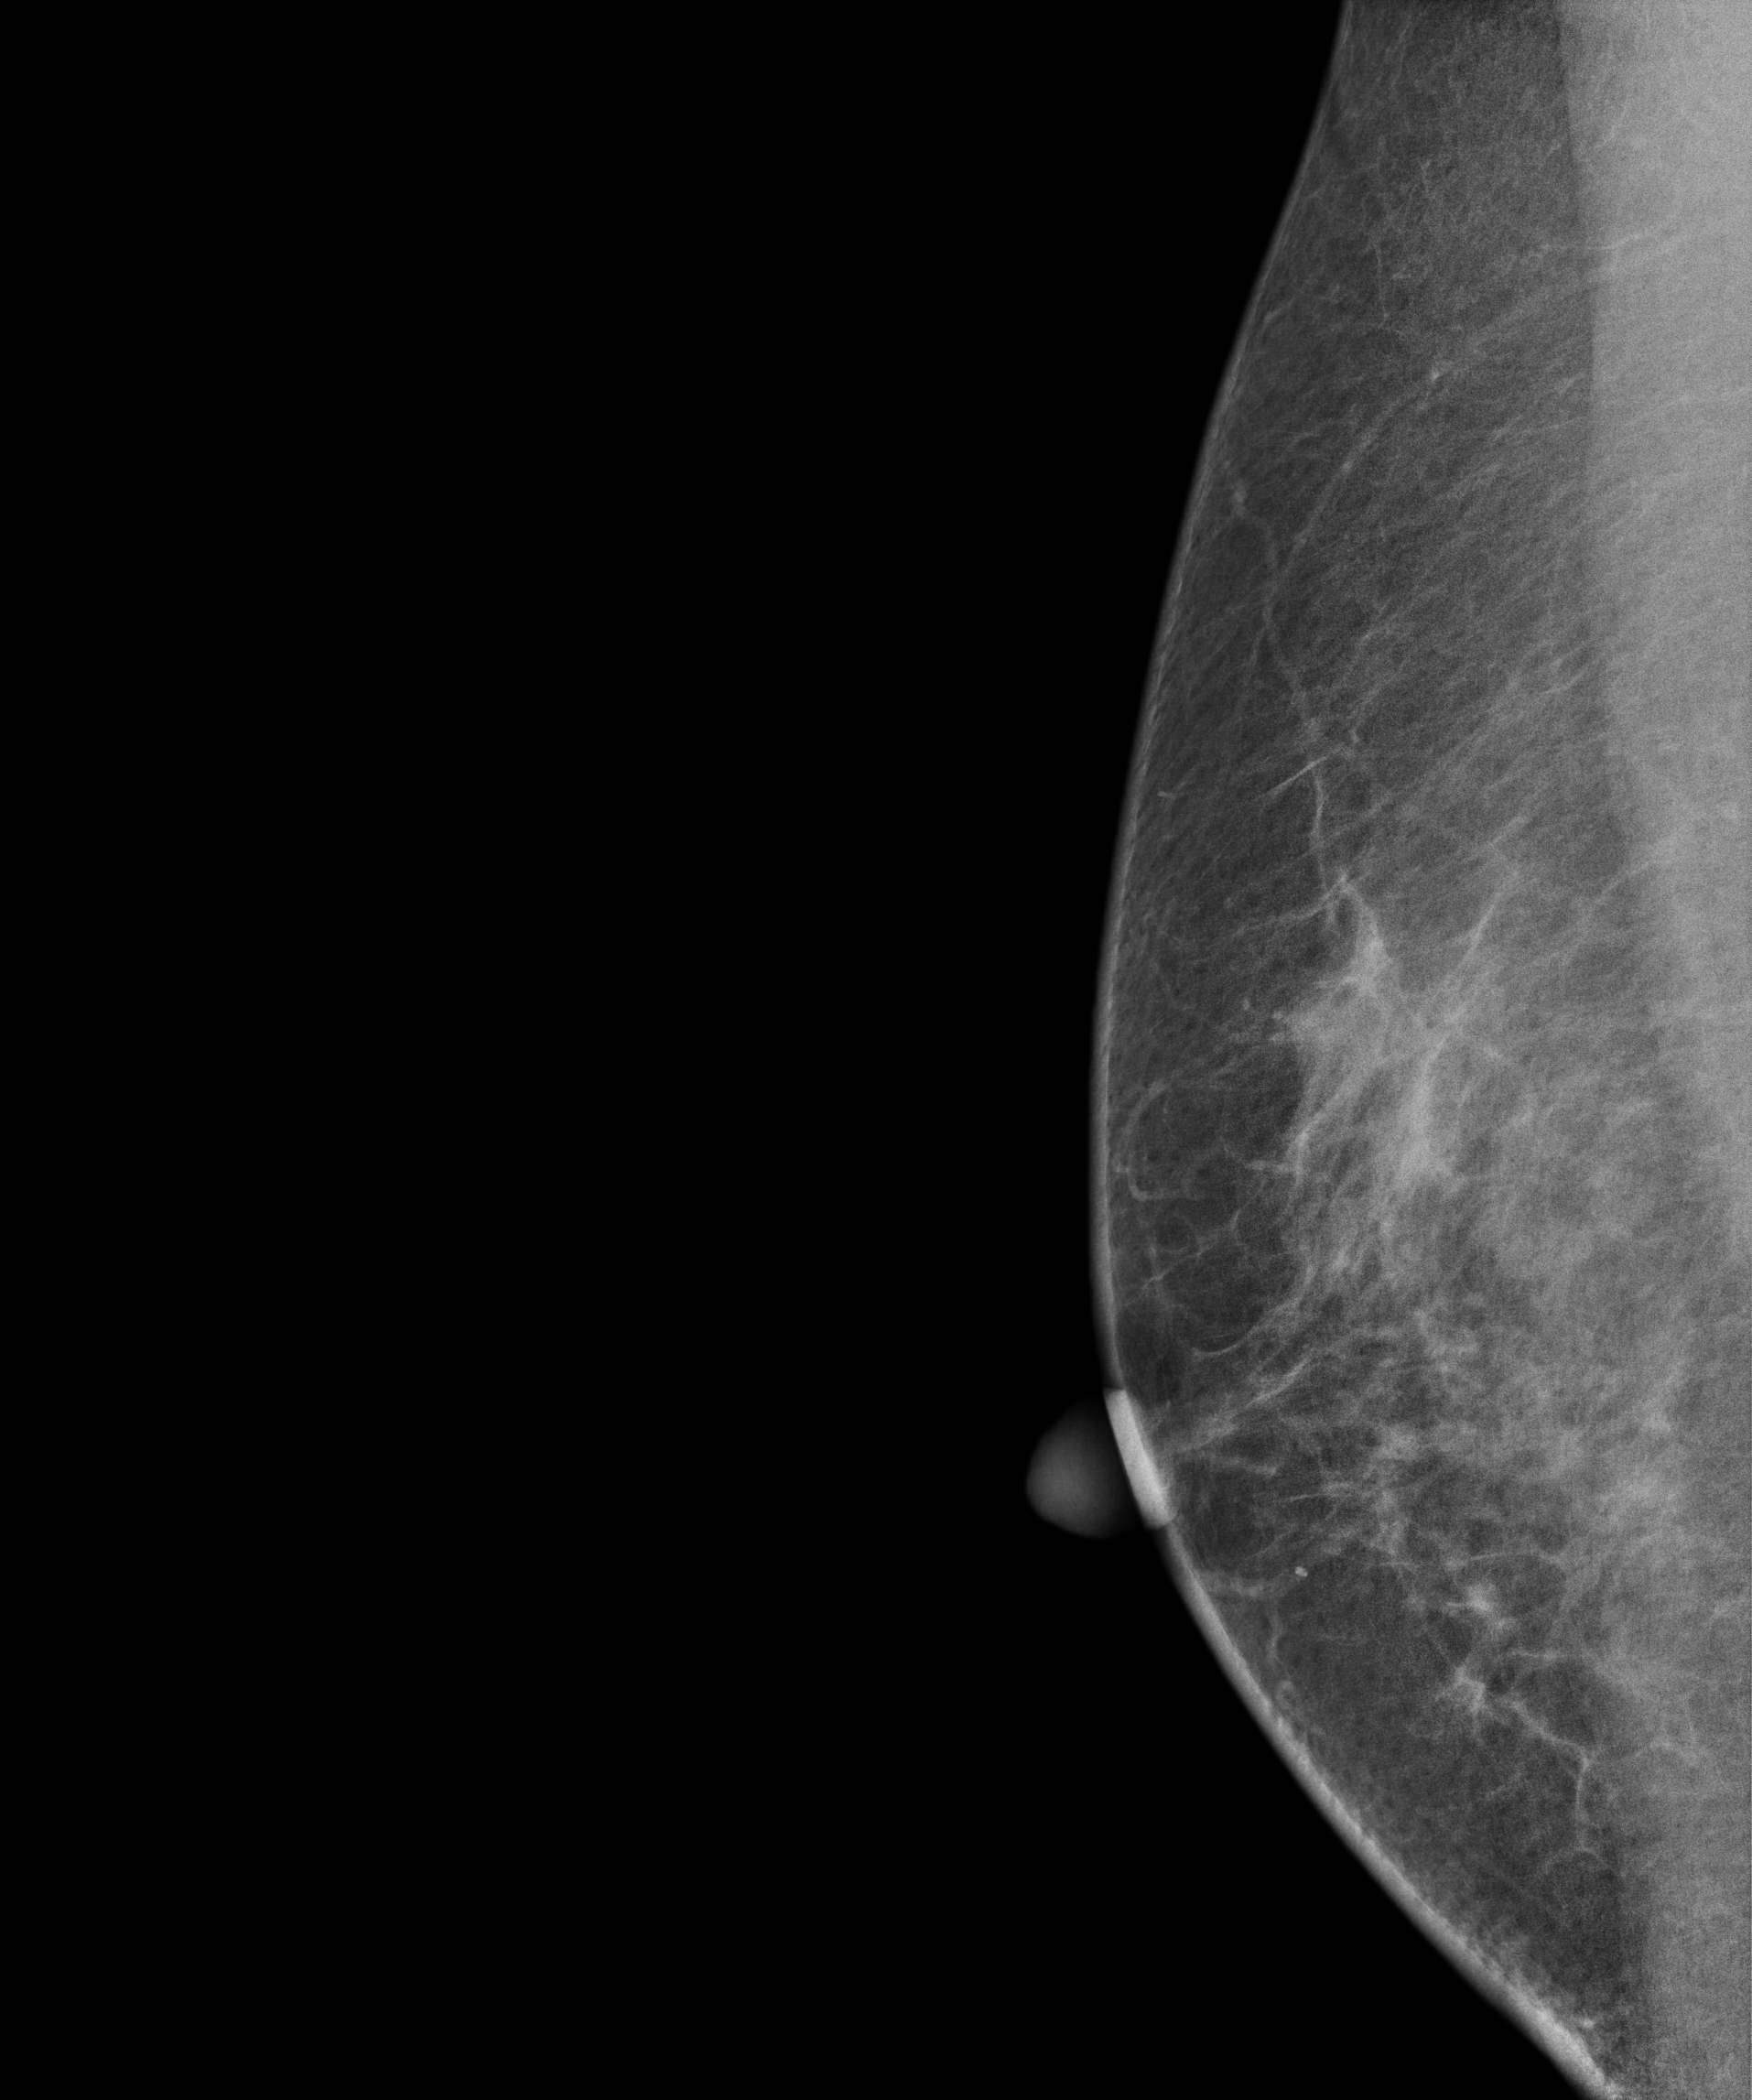
Mammogram, right breast, MLO view. Patient age 56.
Contralateral breast — no documented abnormality on this side.